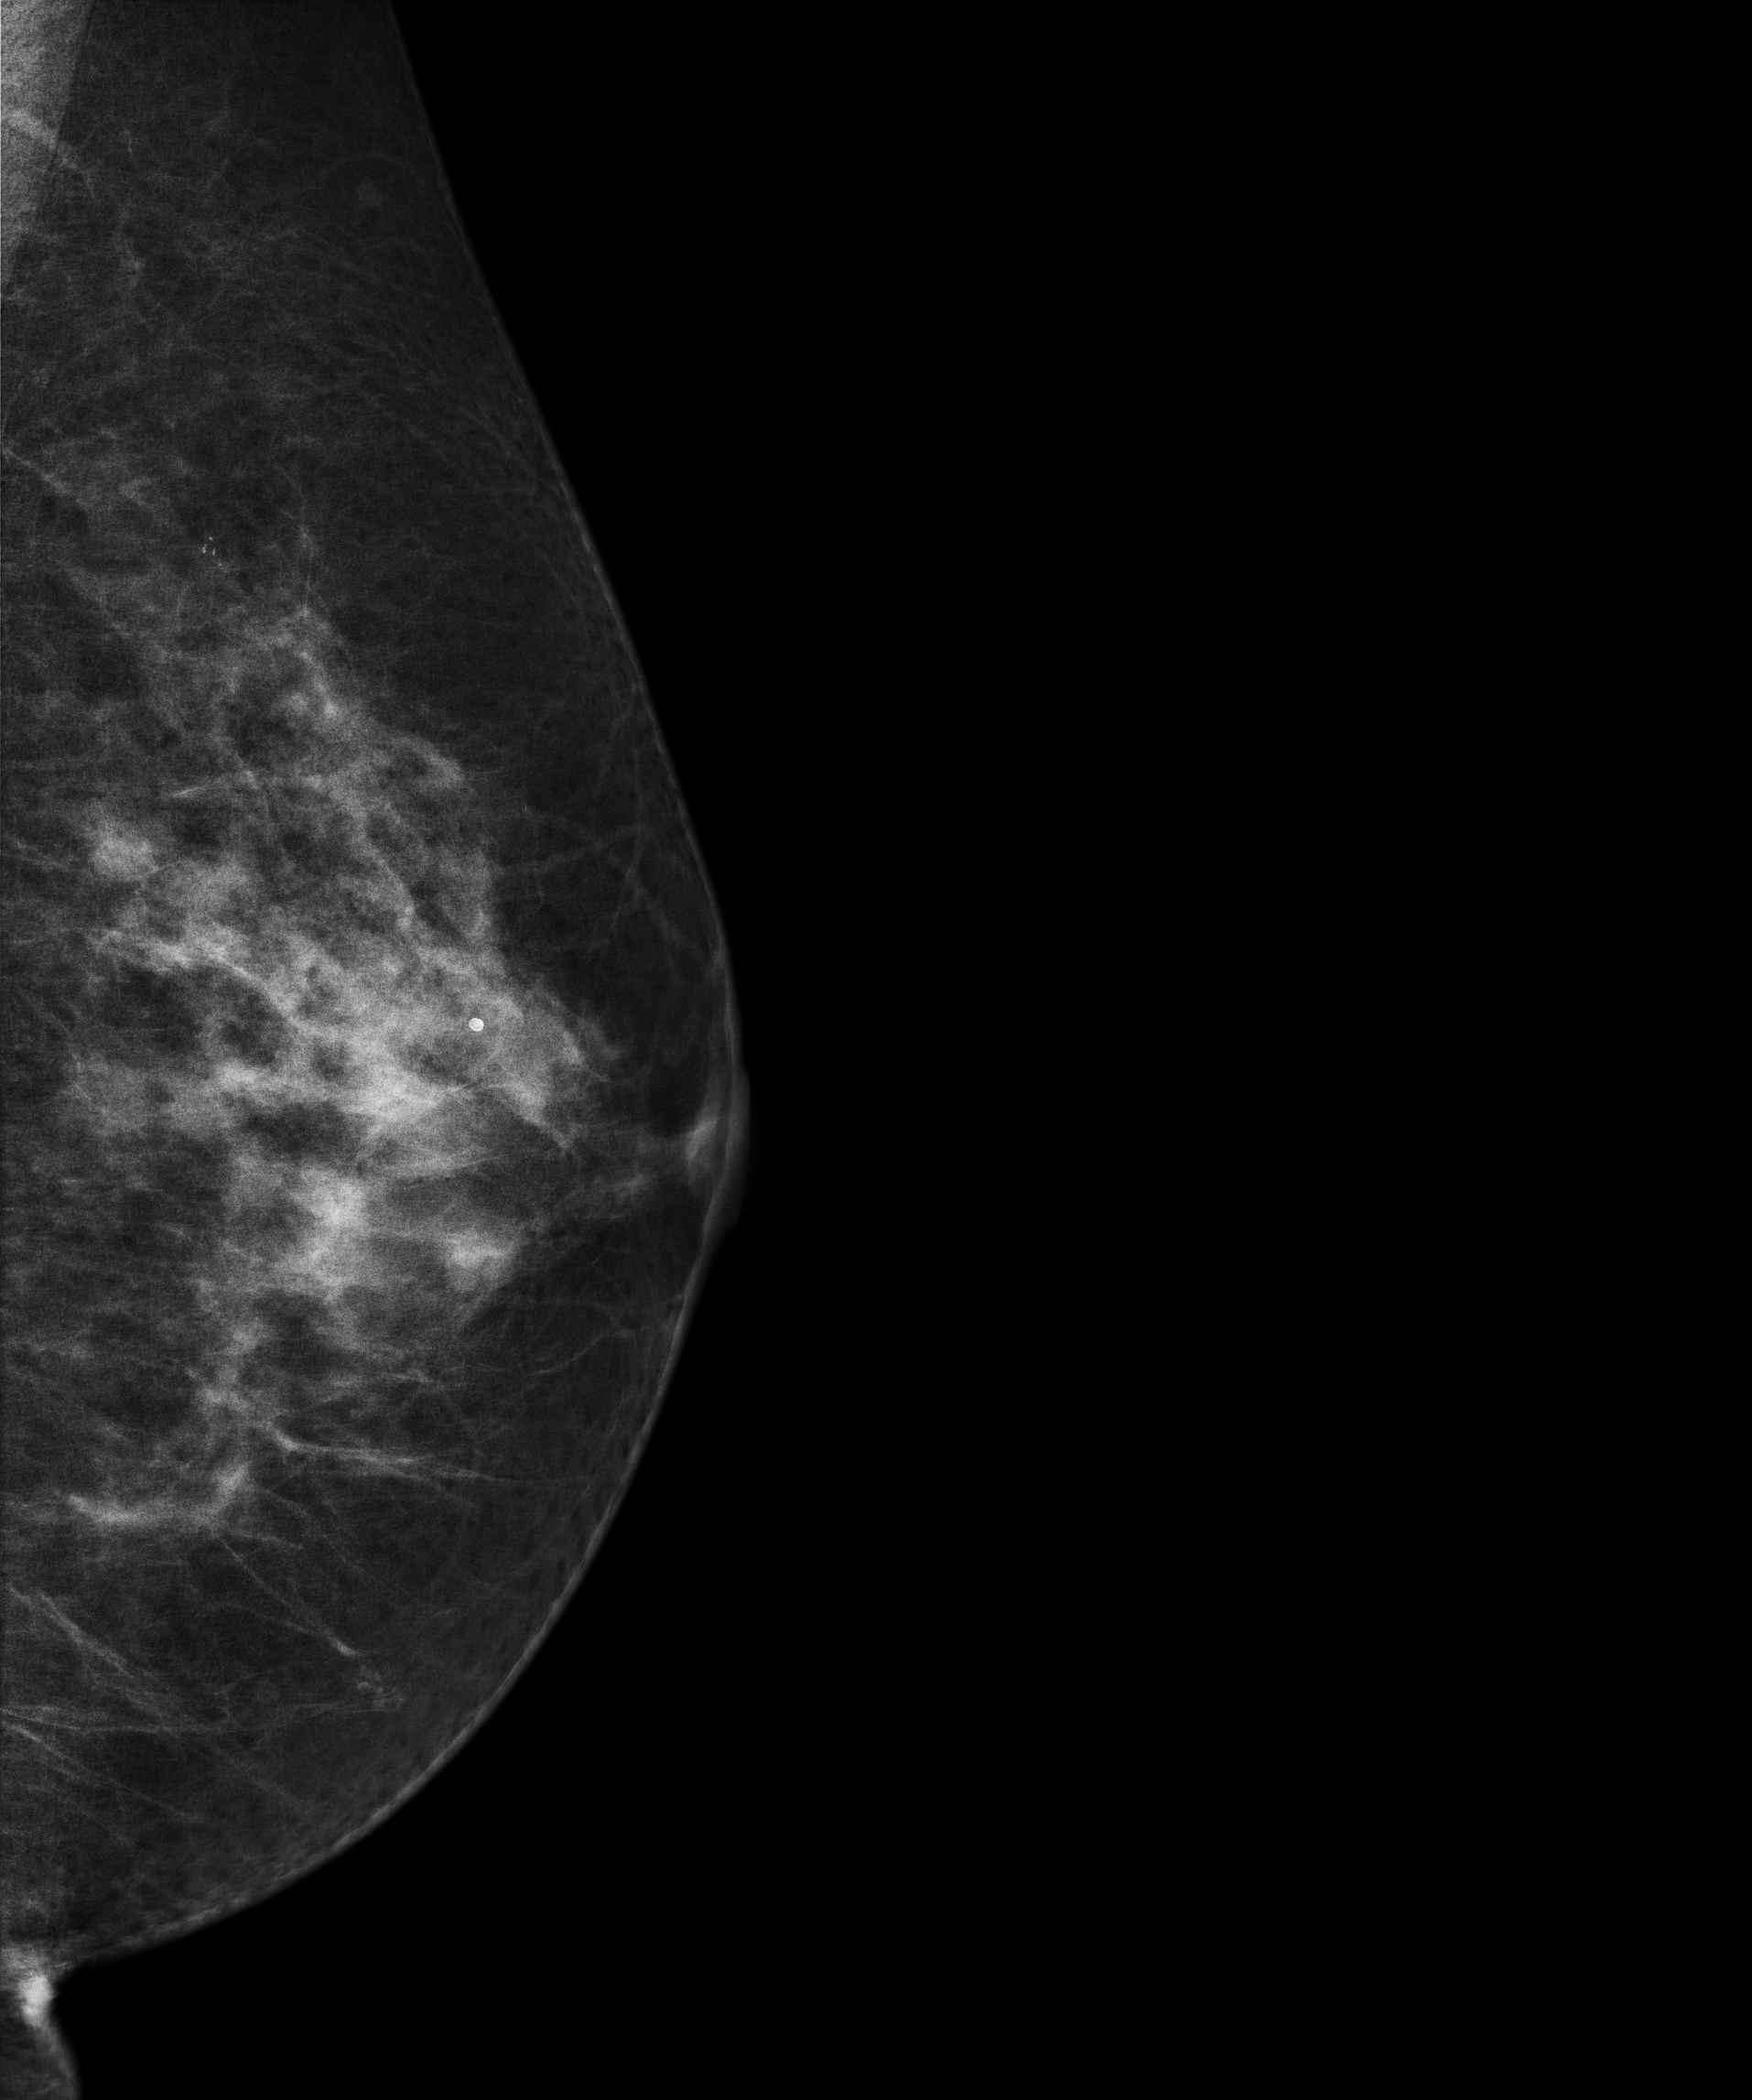
Right-breast mammogram, medio-lateral oblique. 60-year-old patient.
This breast has a mass and calcifications, pathology-confirmed malignant. Molecular subtype: luminal B.